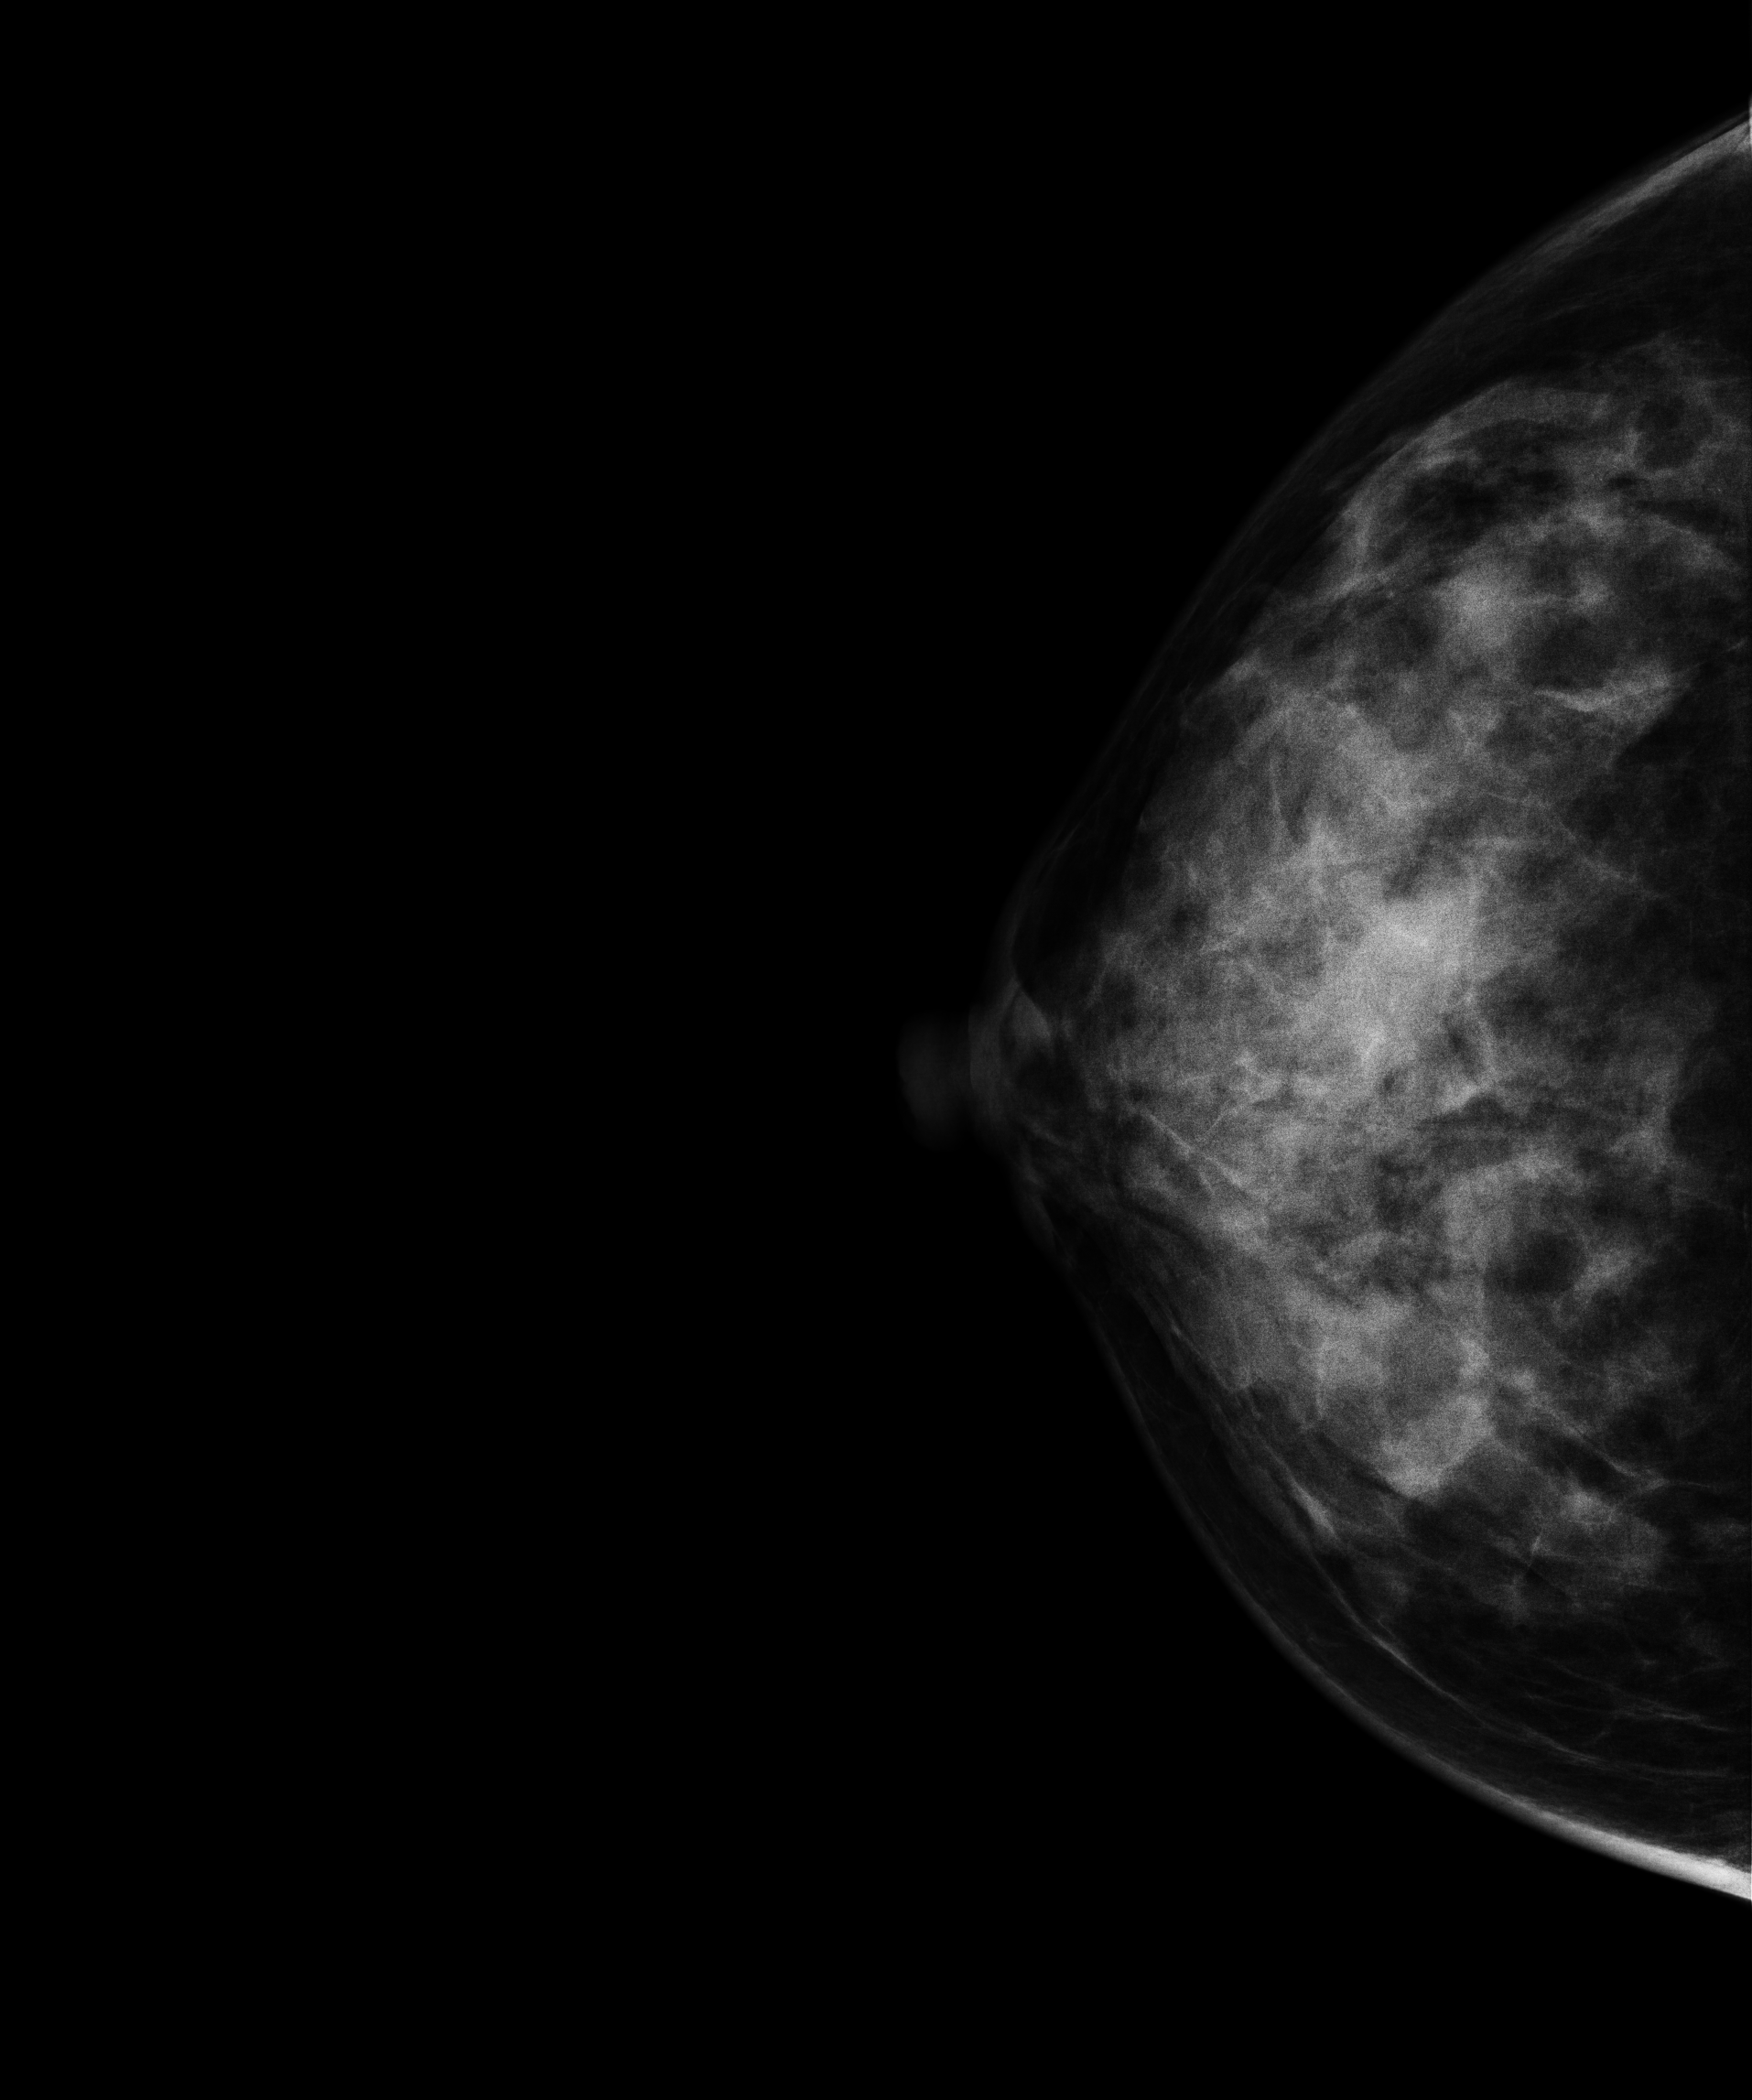
Mammogram — right CC. 44 y/o patient.
This breast has a mass, histologically confirmed malignant. Molecular subtype: luminal A.